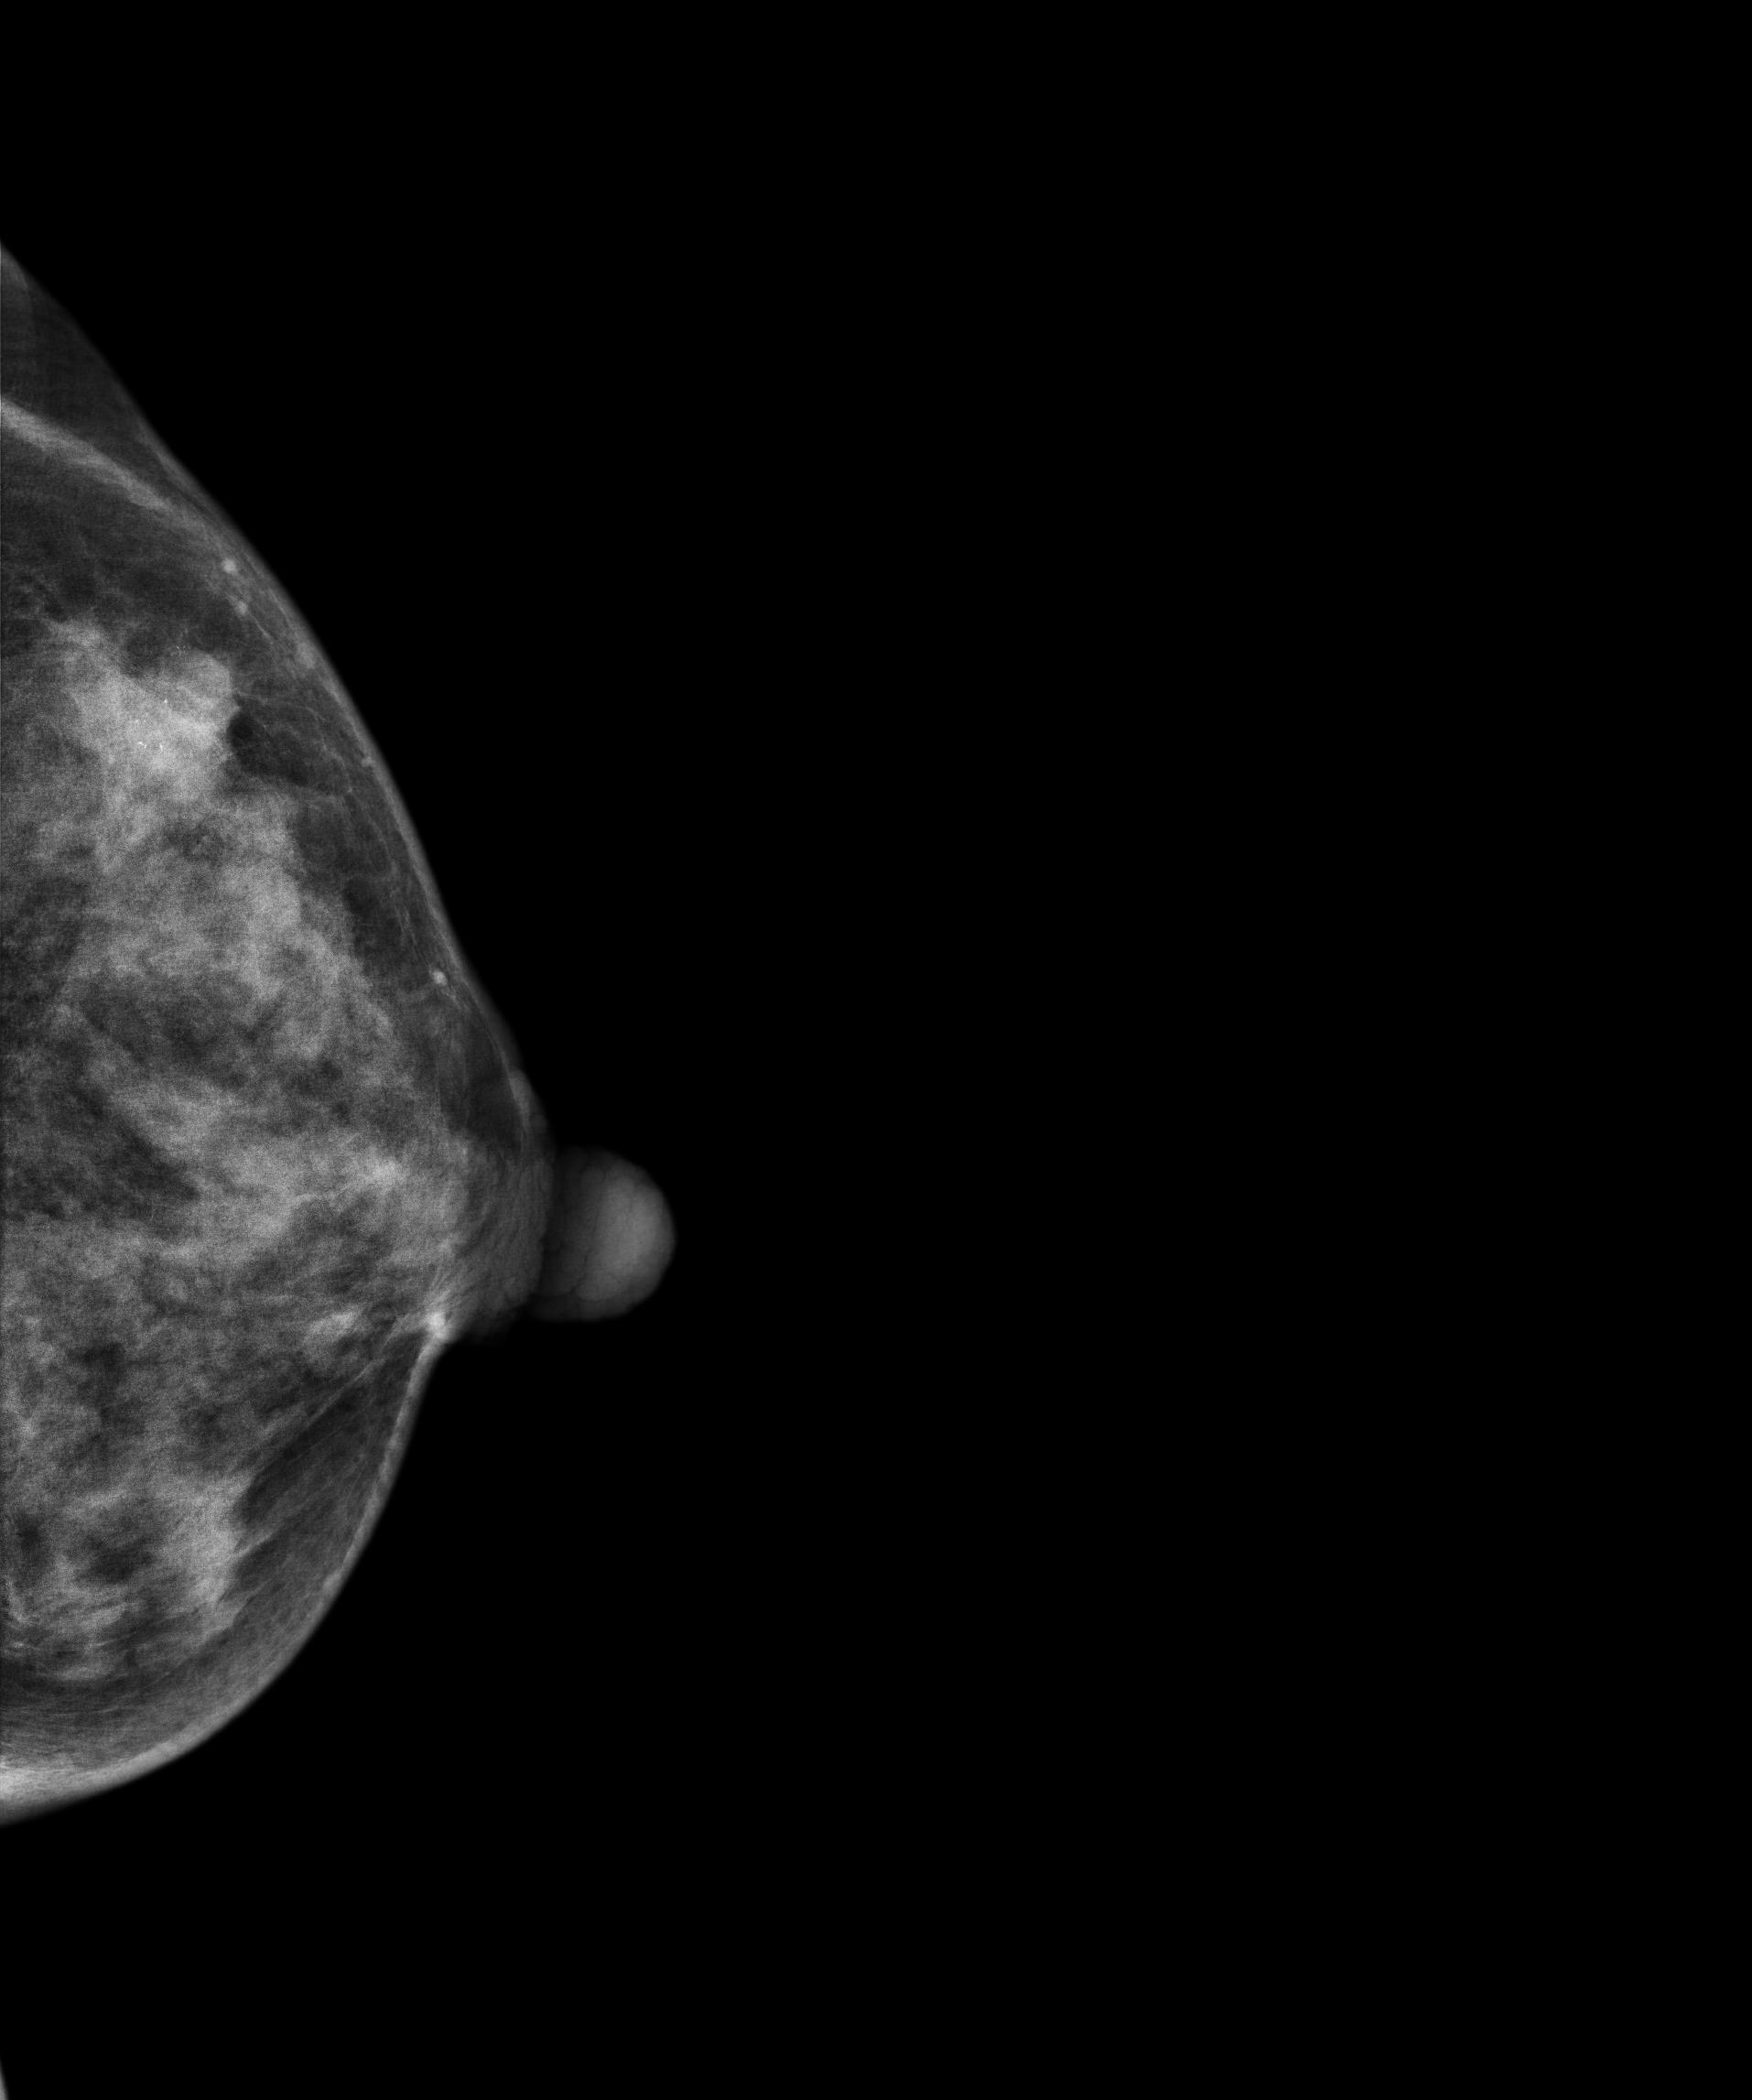
Cranio-caudal mammogram of the left breast. 49 y/o patient.
This breast has a mass and calcifications, biopsy-confirmed malignant. Molecular subtype: luminal B.